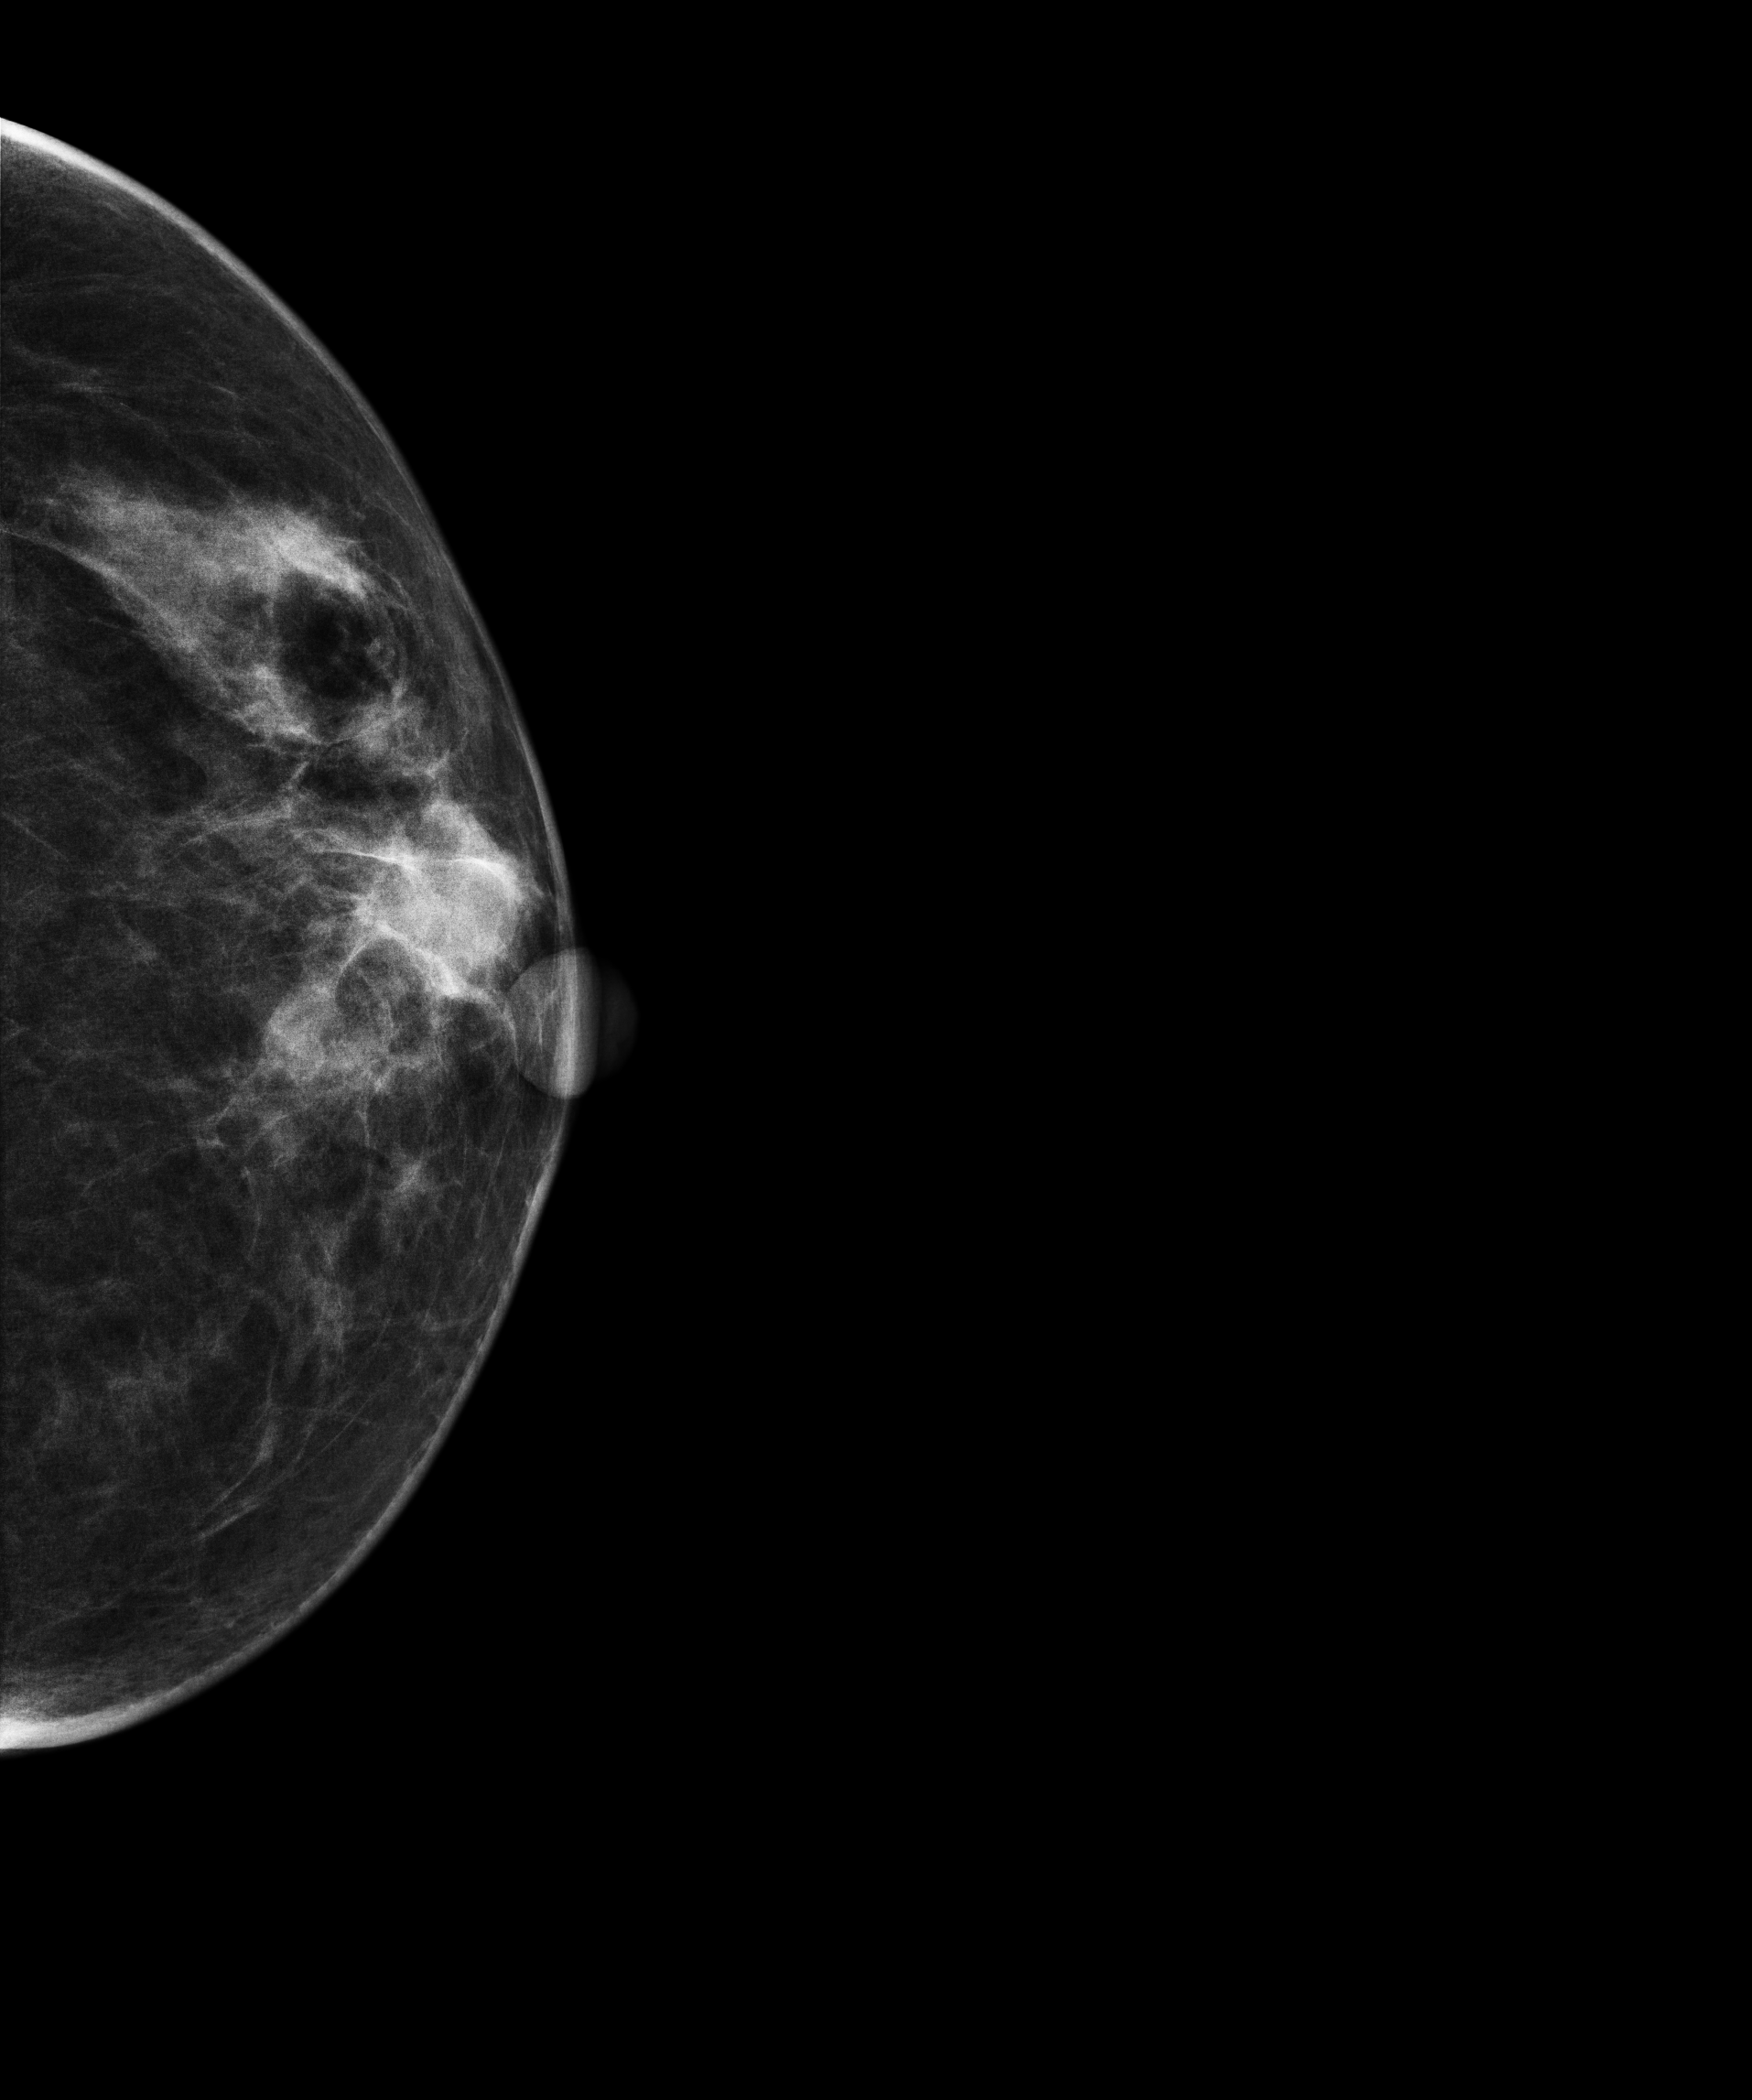
Digital mammography. Left breast, cranio-caudal projection. 52 y/o patient.
Contralateral breast — no documented abnormality on this side.